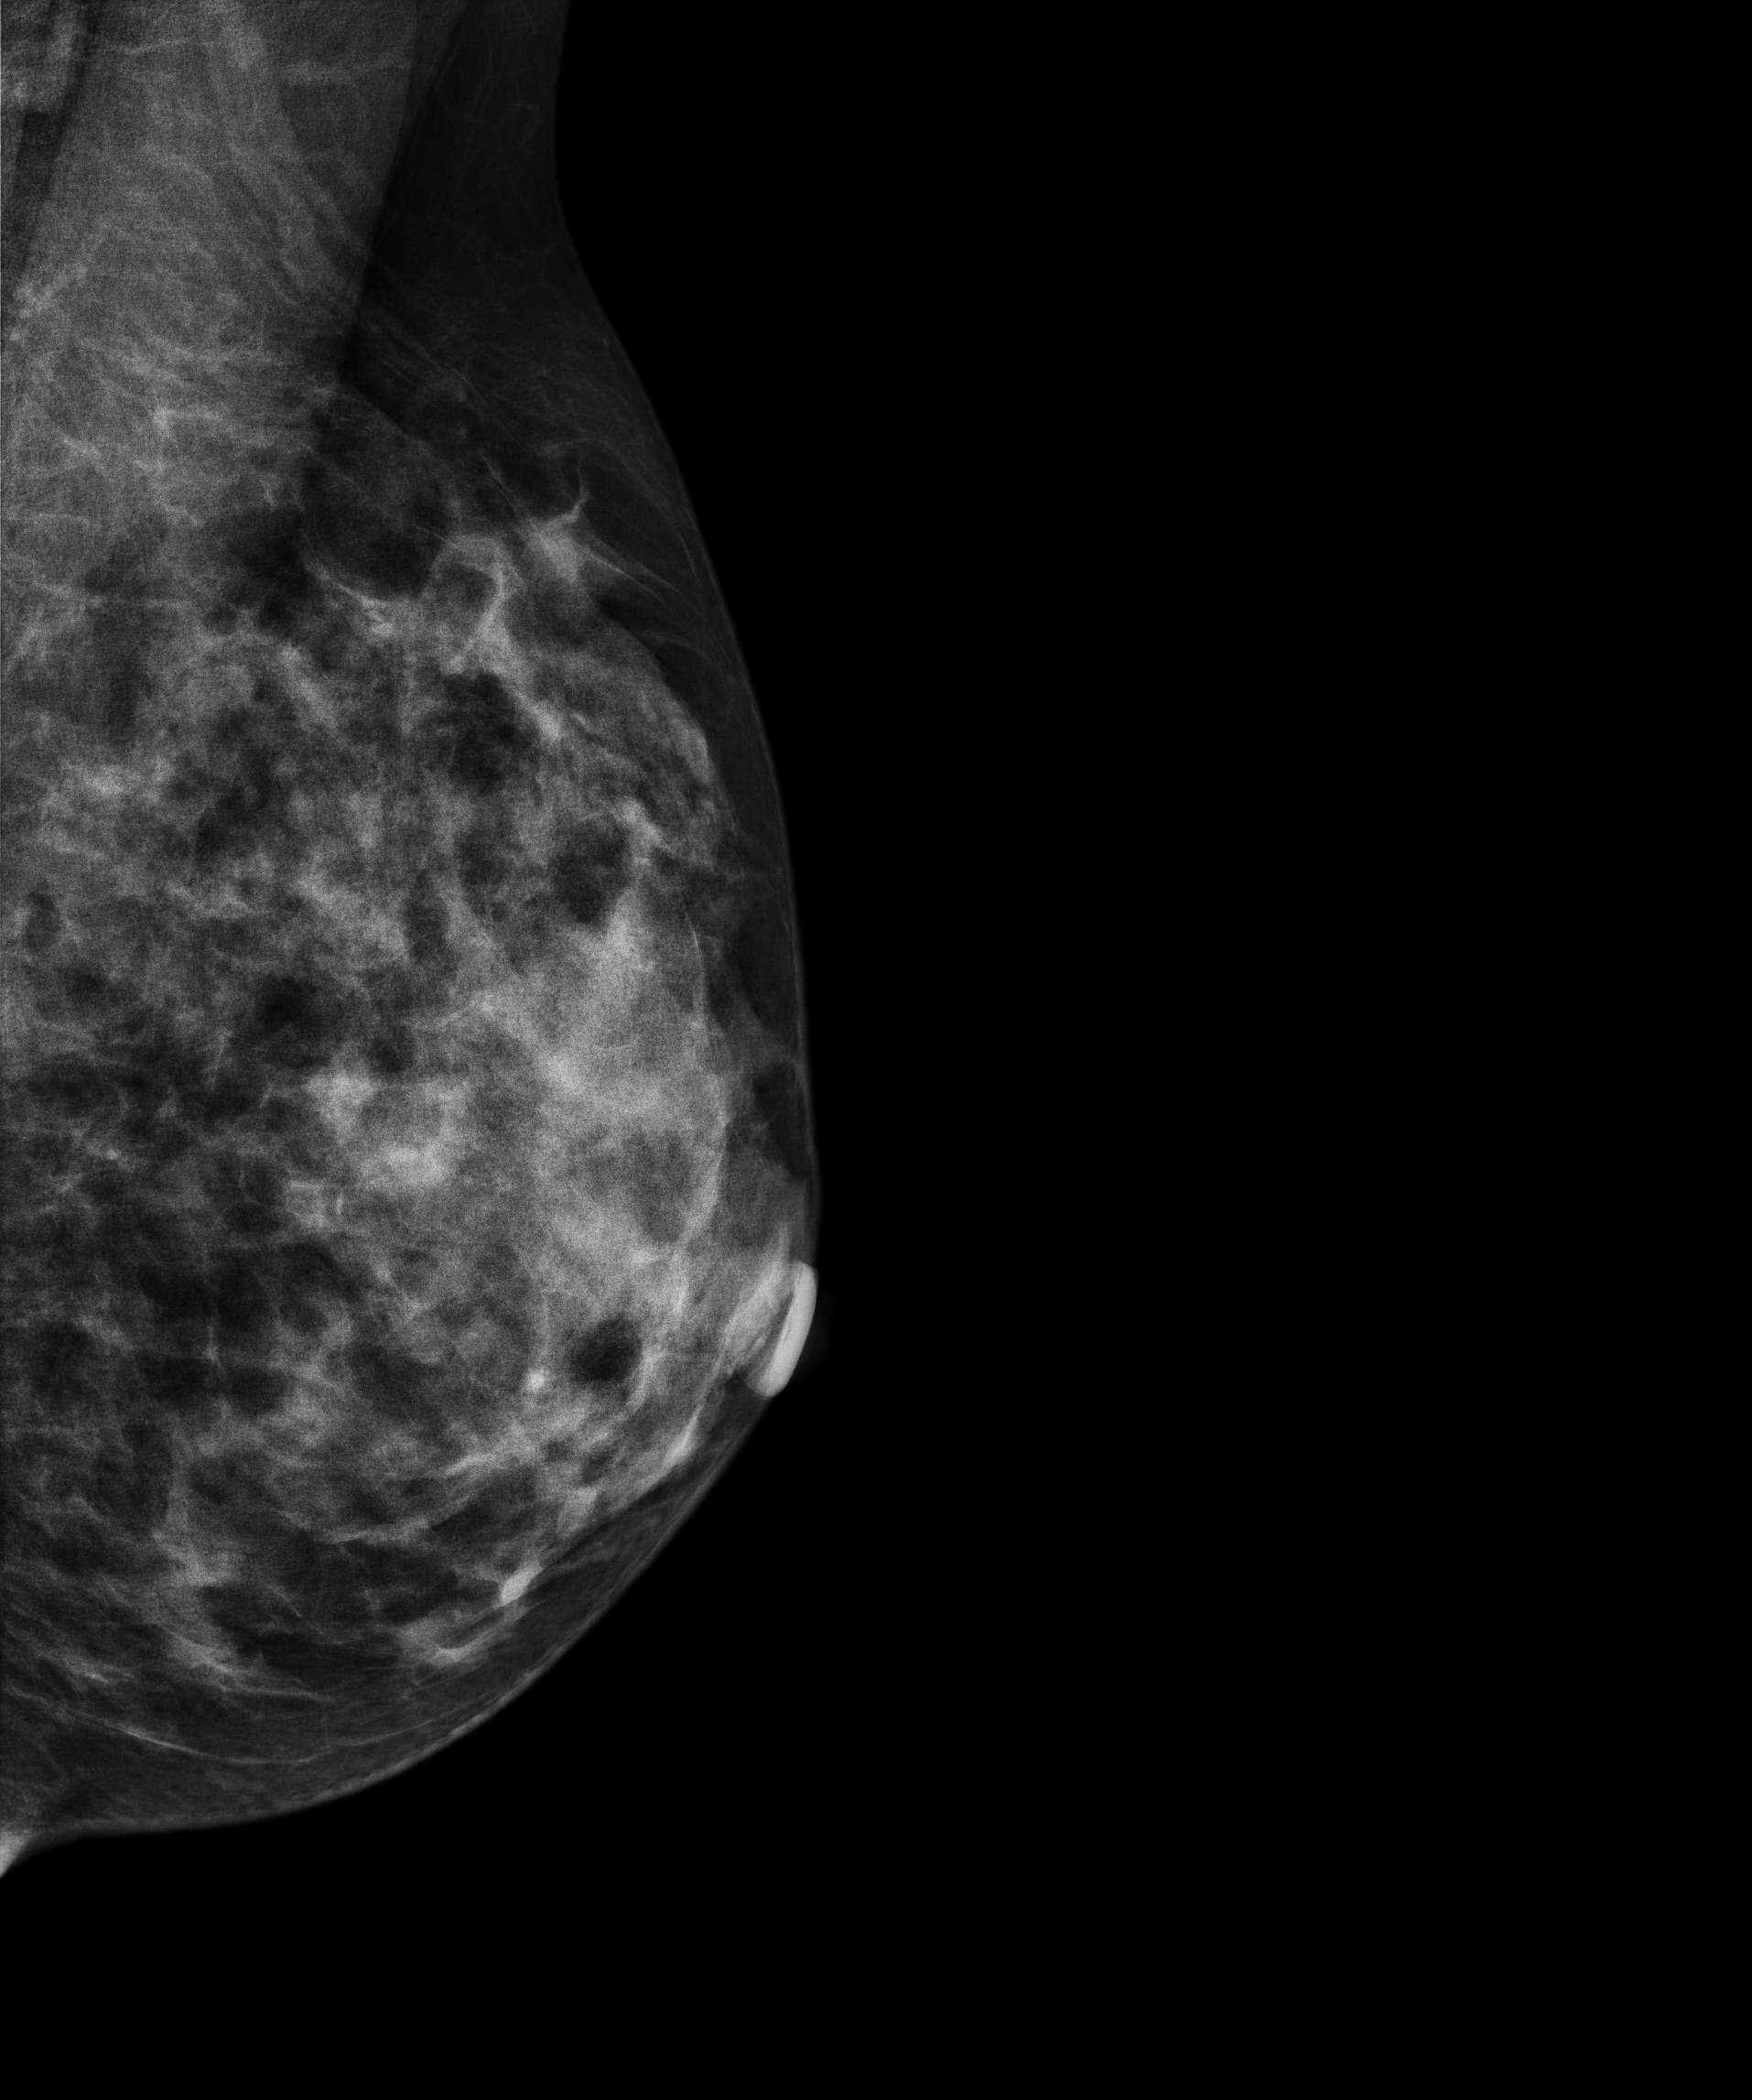
Mammogram — left MLO. 32 y/o patient.
Contralateral breast — no documented abnormality on this side.